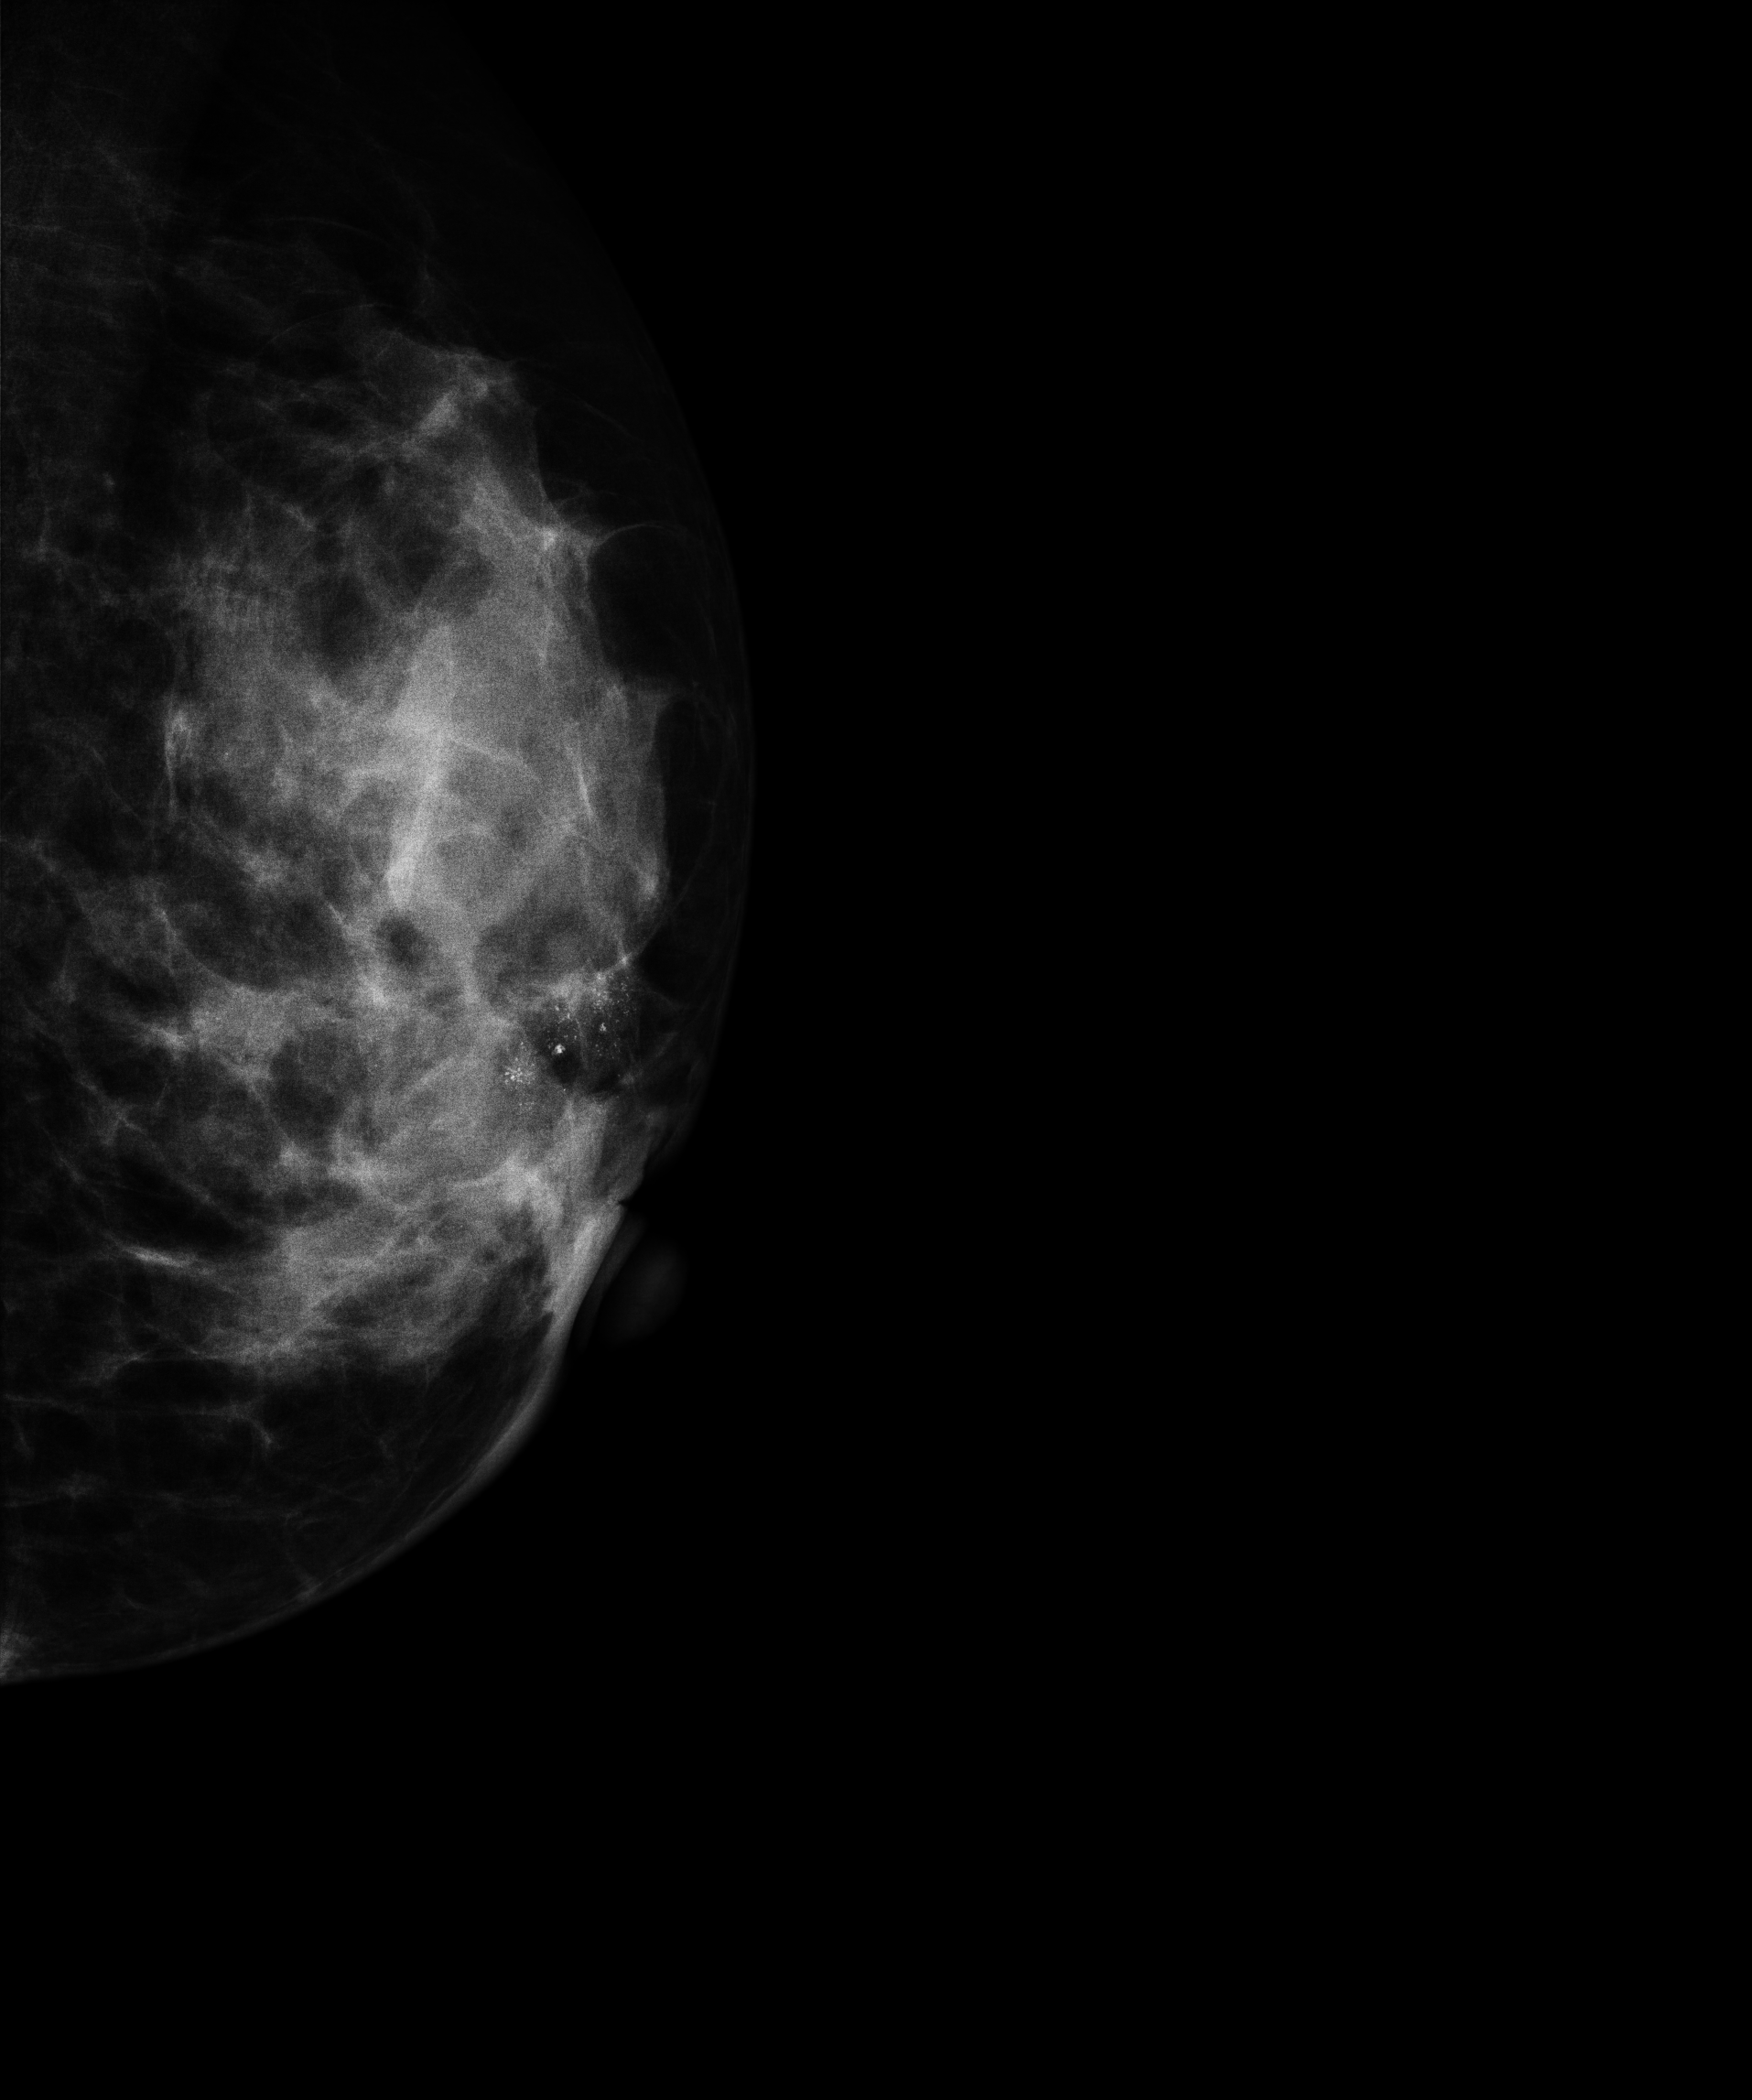
Medio-lateral oblique mammogram of the left breast. Patient age 32.
This breast has calcifications, histologically confirmed malignant.